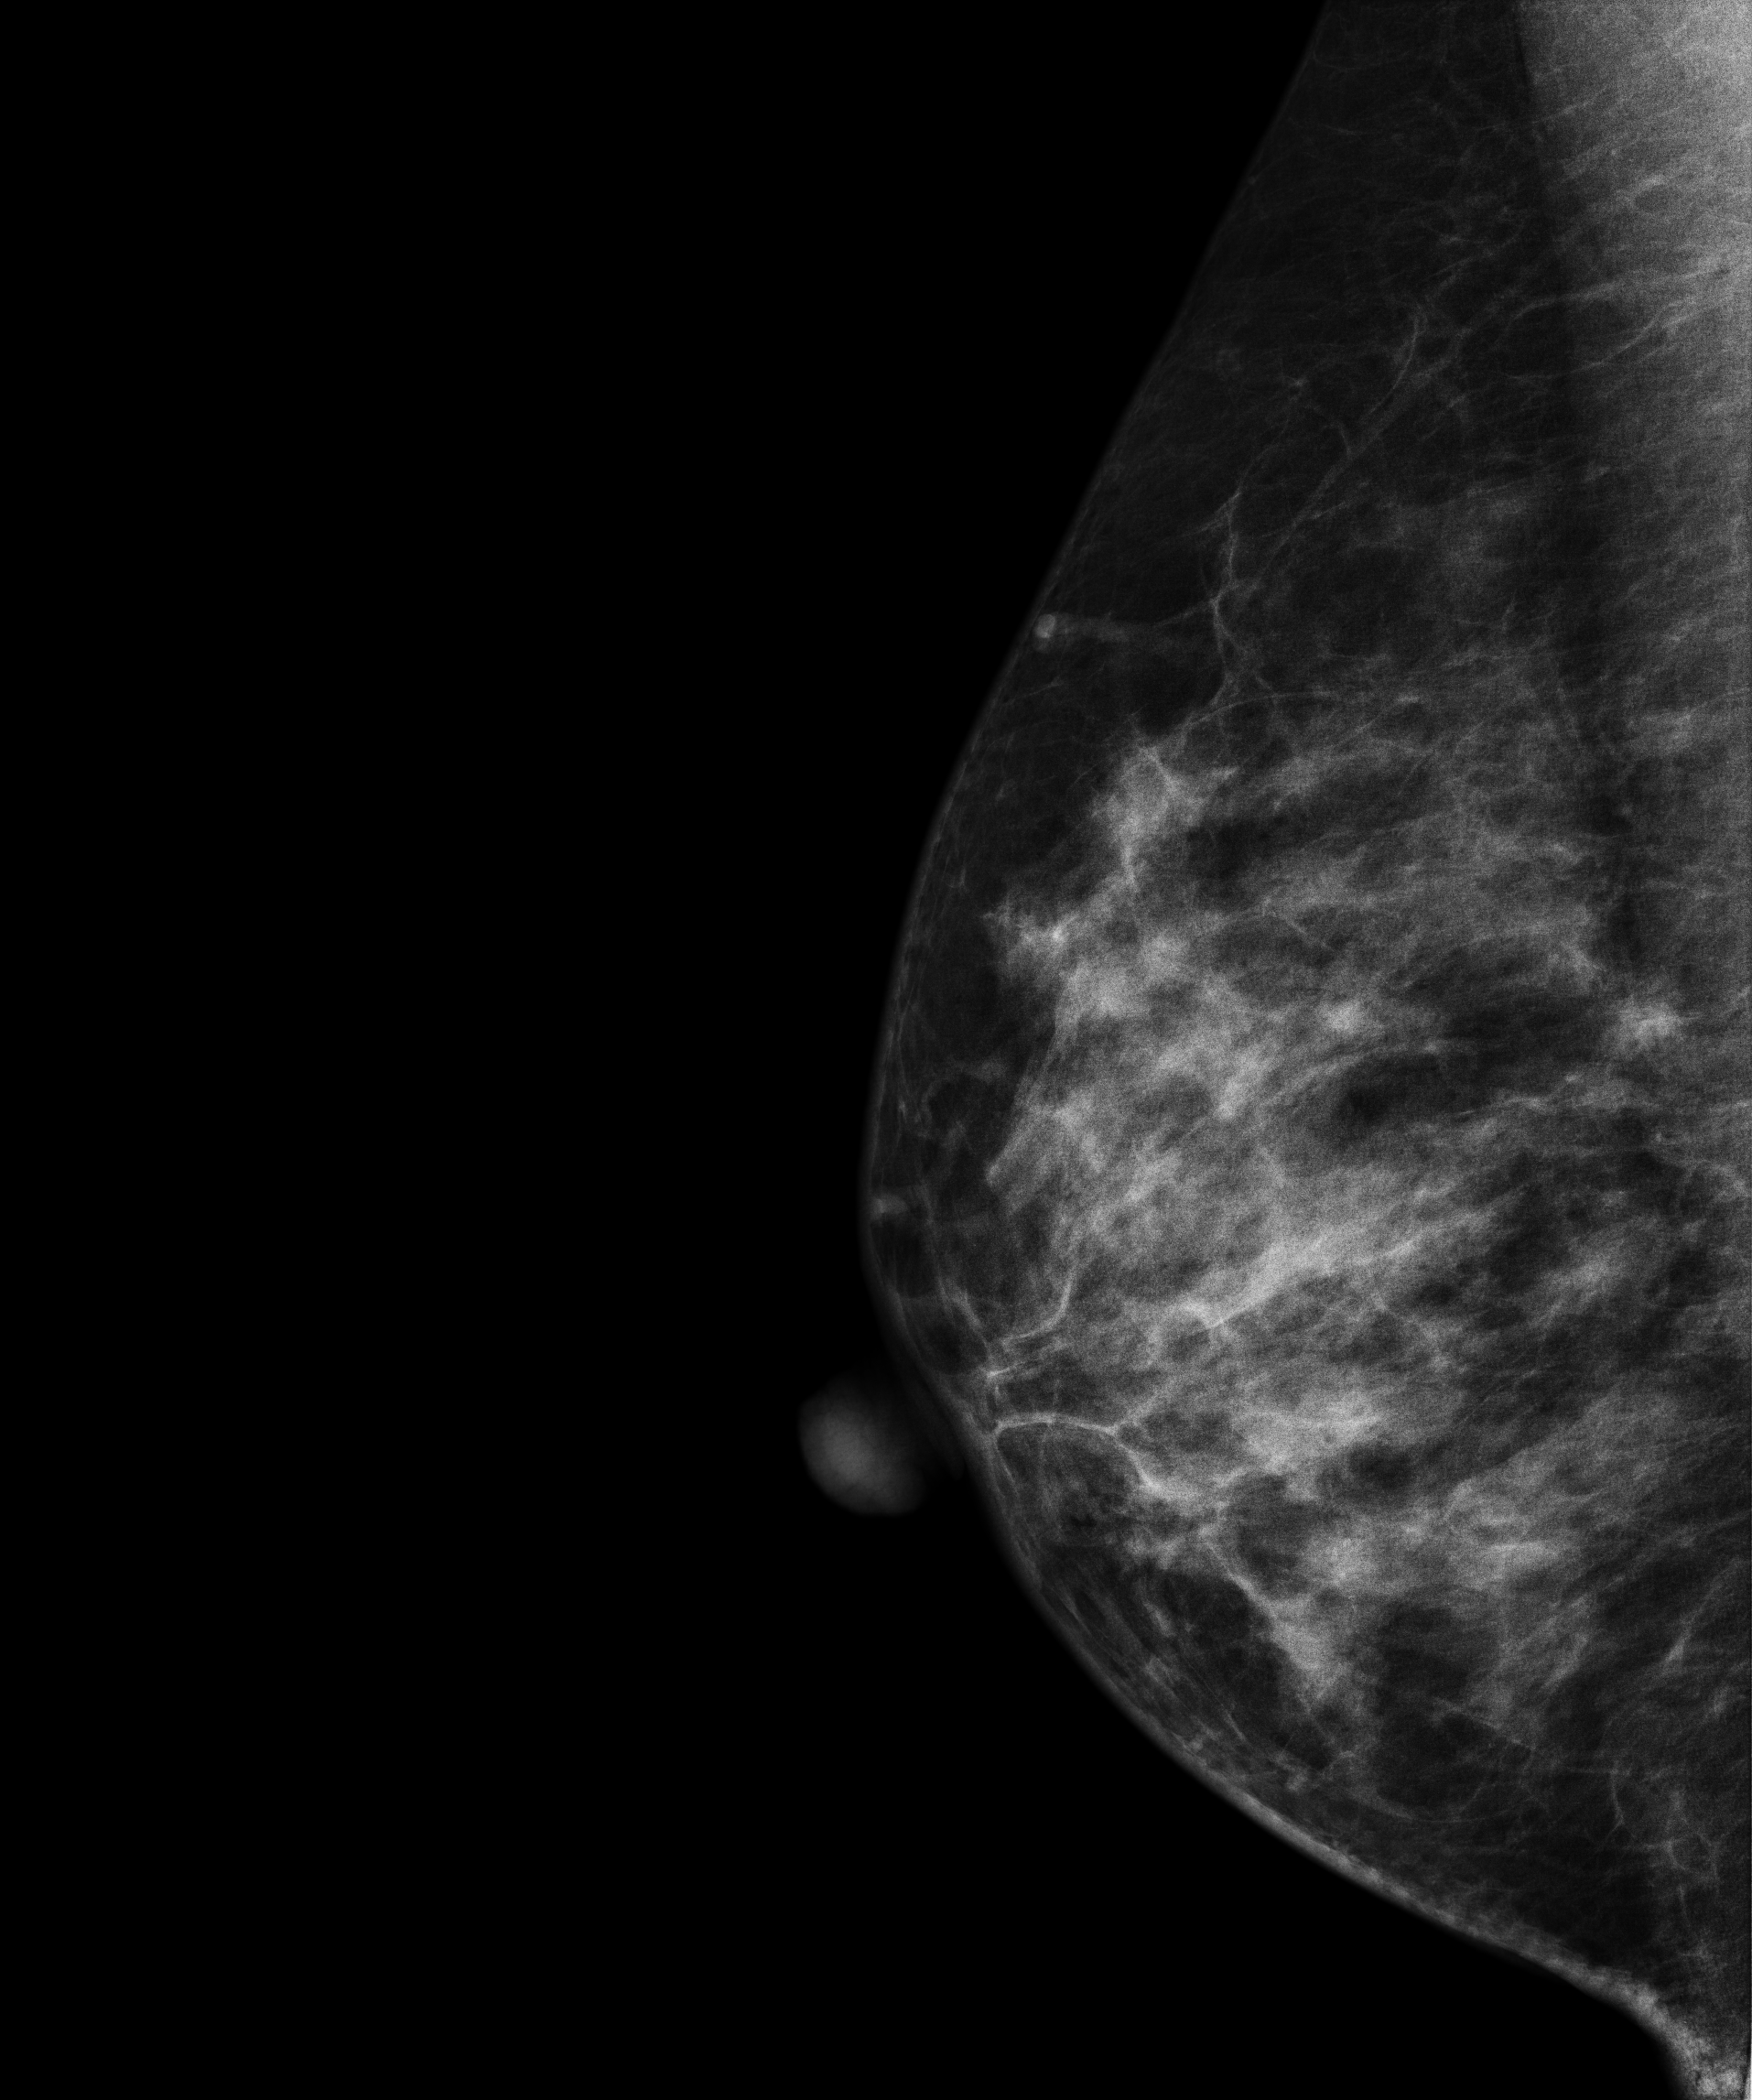
Mammogram — right MLO. 46 y/o patient.
Contralateral breast — no documented abnormality on this side.